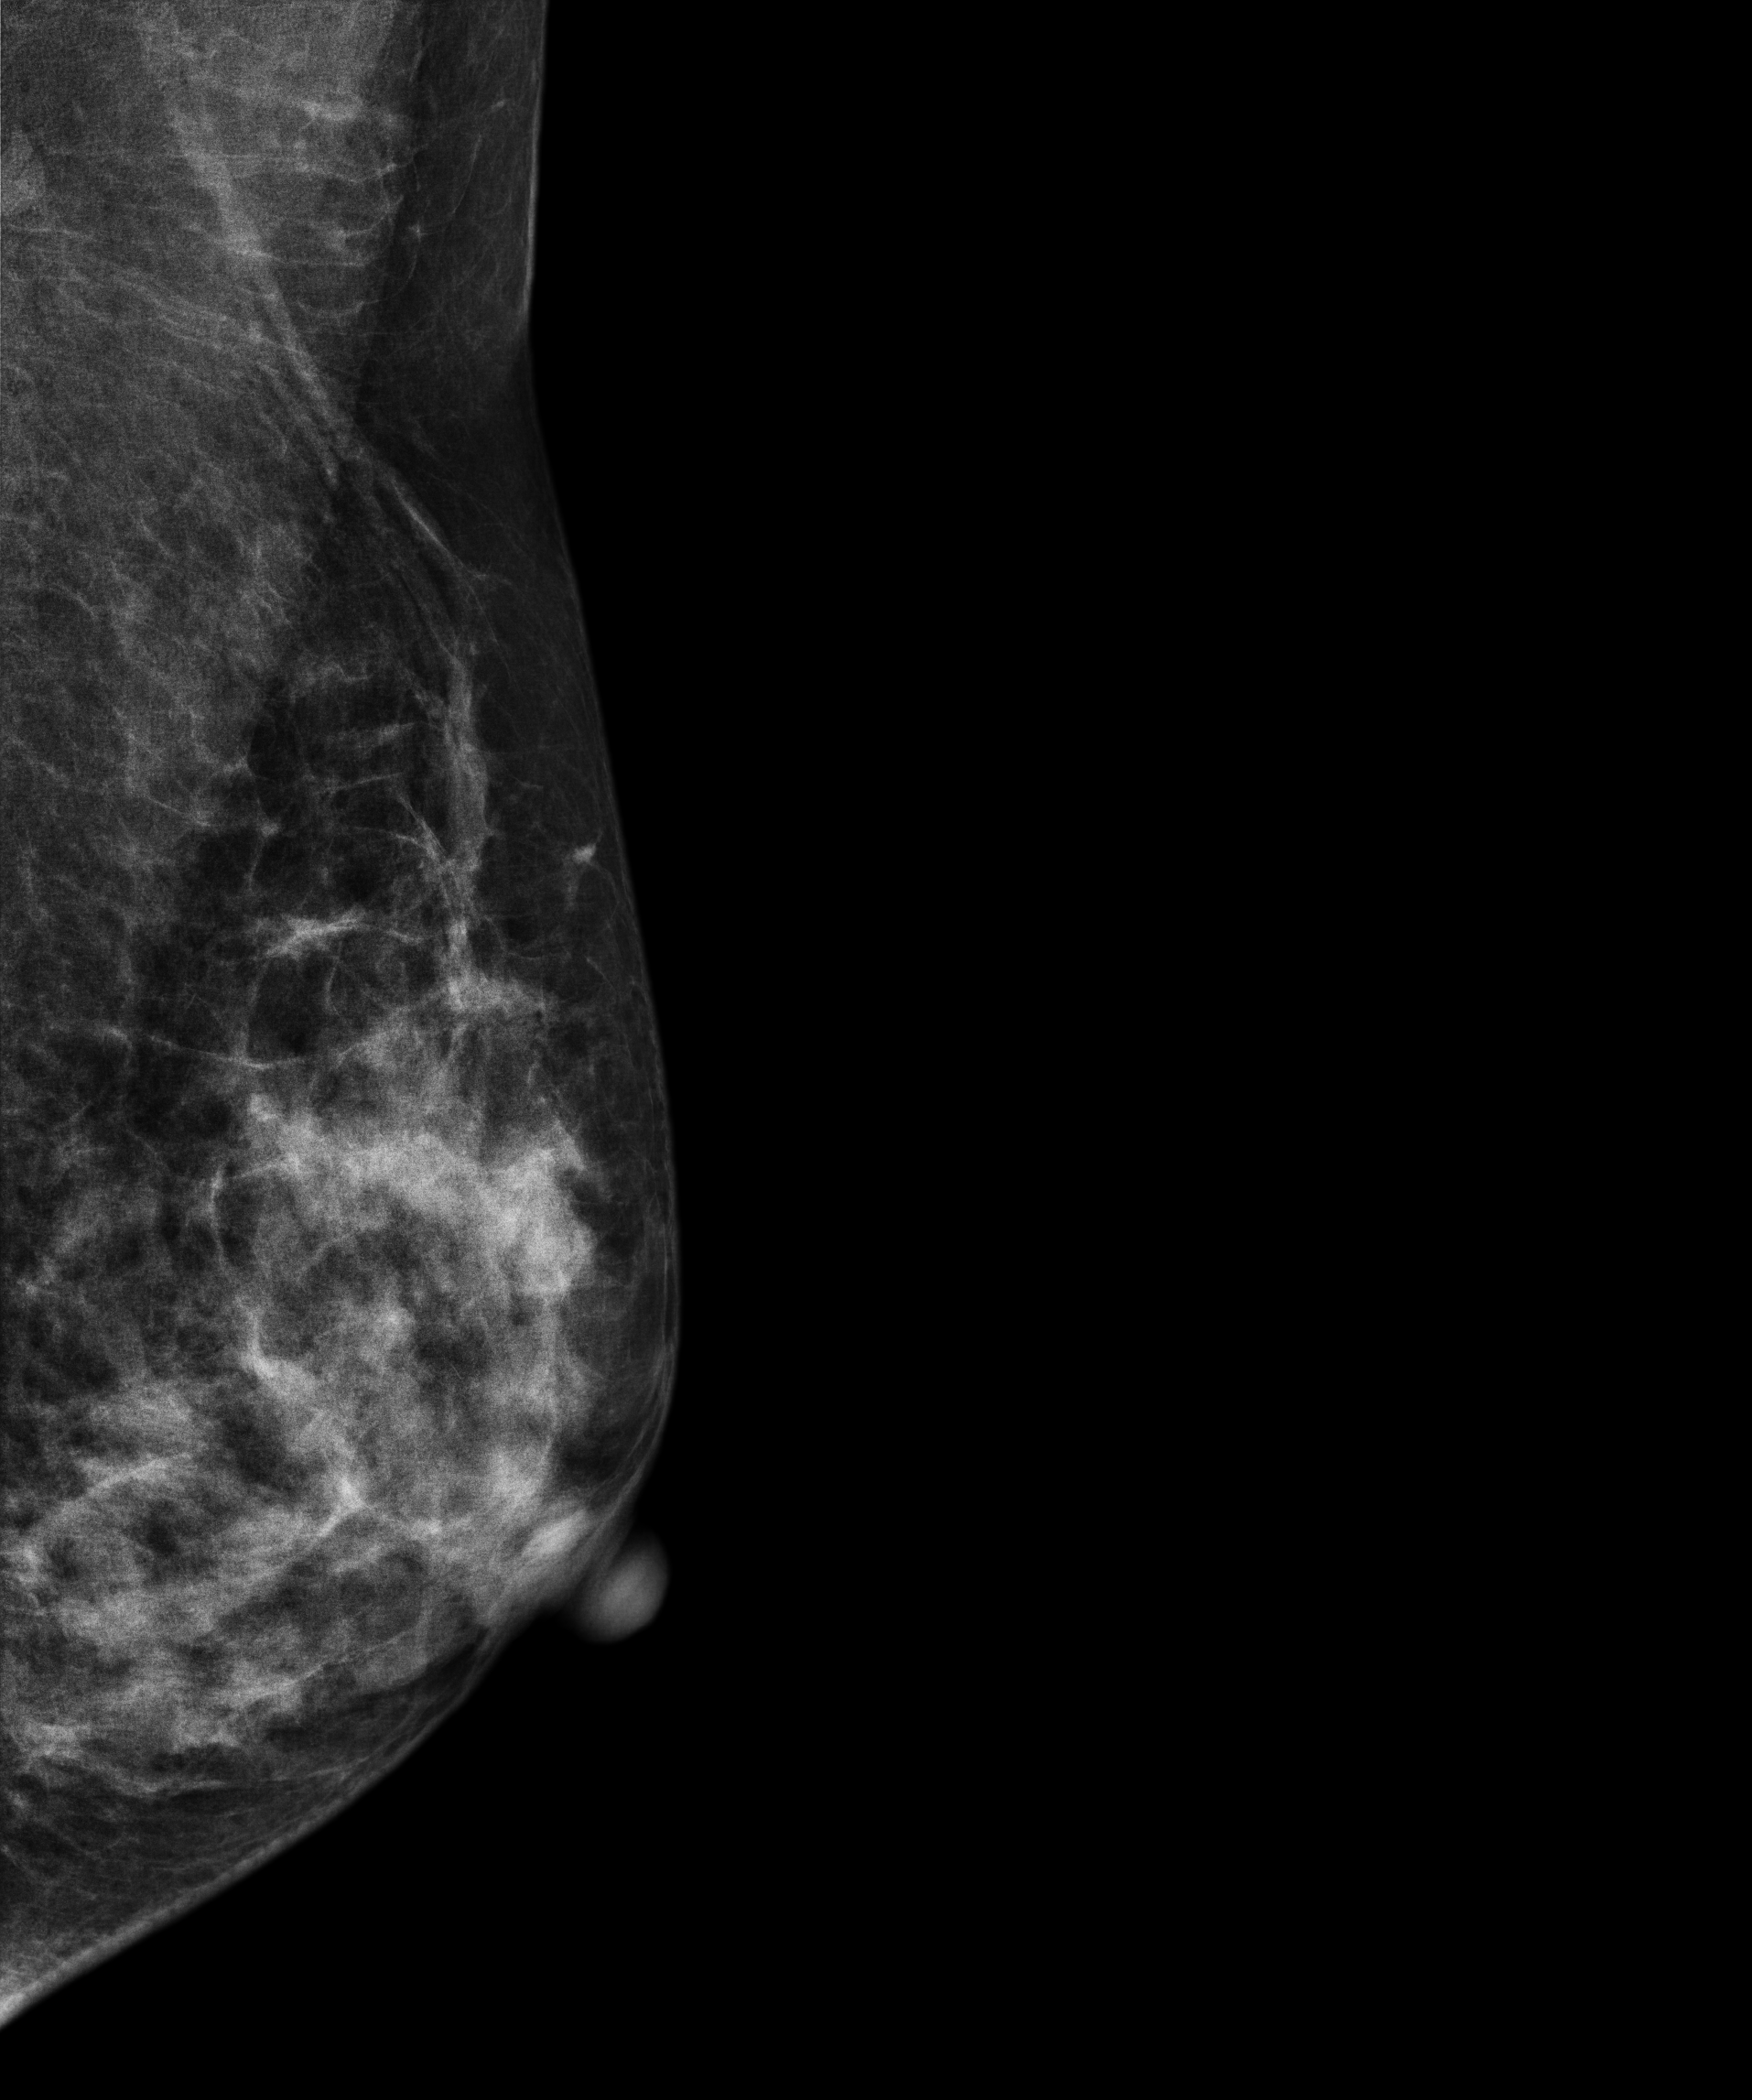
Digital mammography. Left breast, MLO projection. 41 y/o patient.
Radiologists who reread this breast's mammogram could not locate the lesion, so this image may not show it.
This breast has a mass, biopsy-confirmed benign.